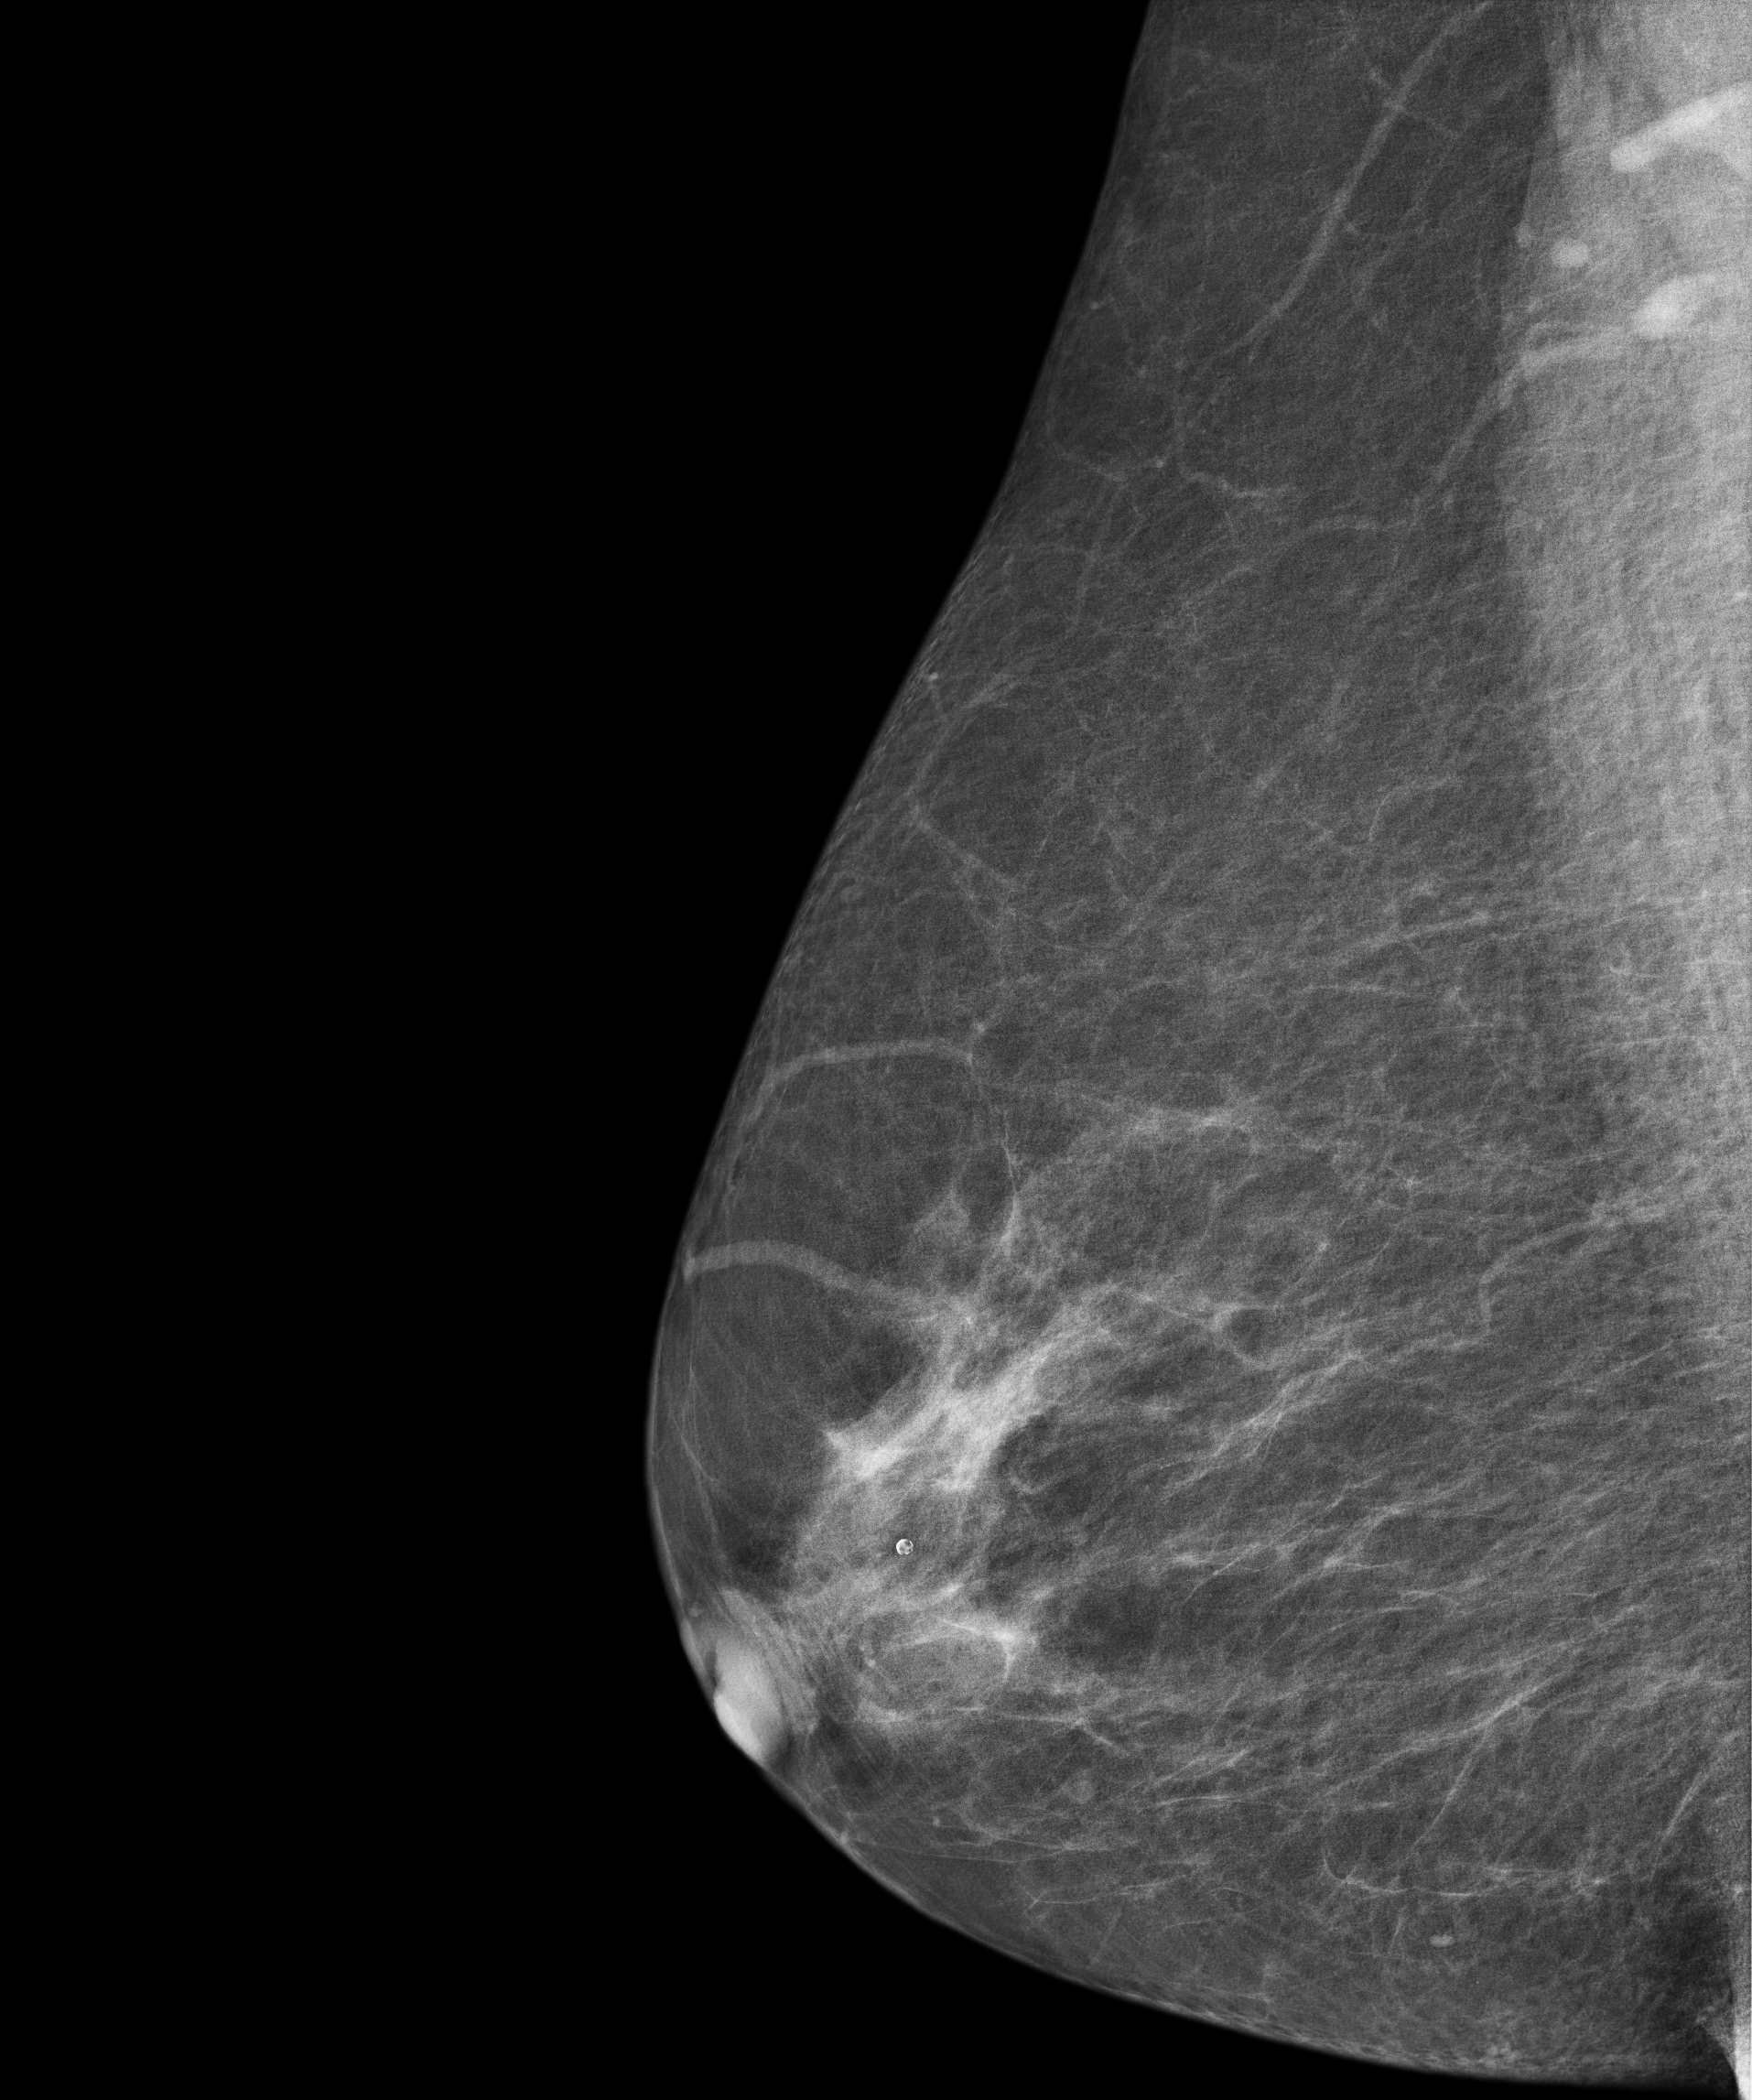
Mammogram — right medio-lateral oblique. 60 y/o patient.
This breast has a mass, biopsy-confirmed malignant.